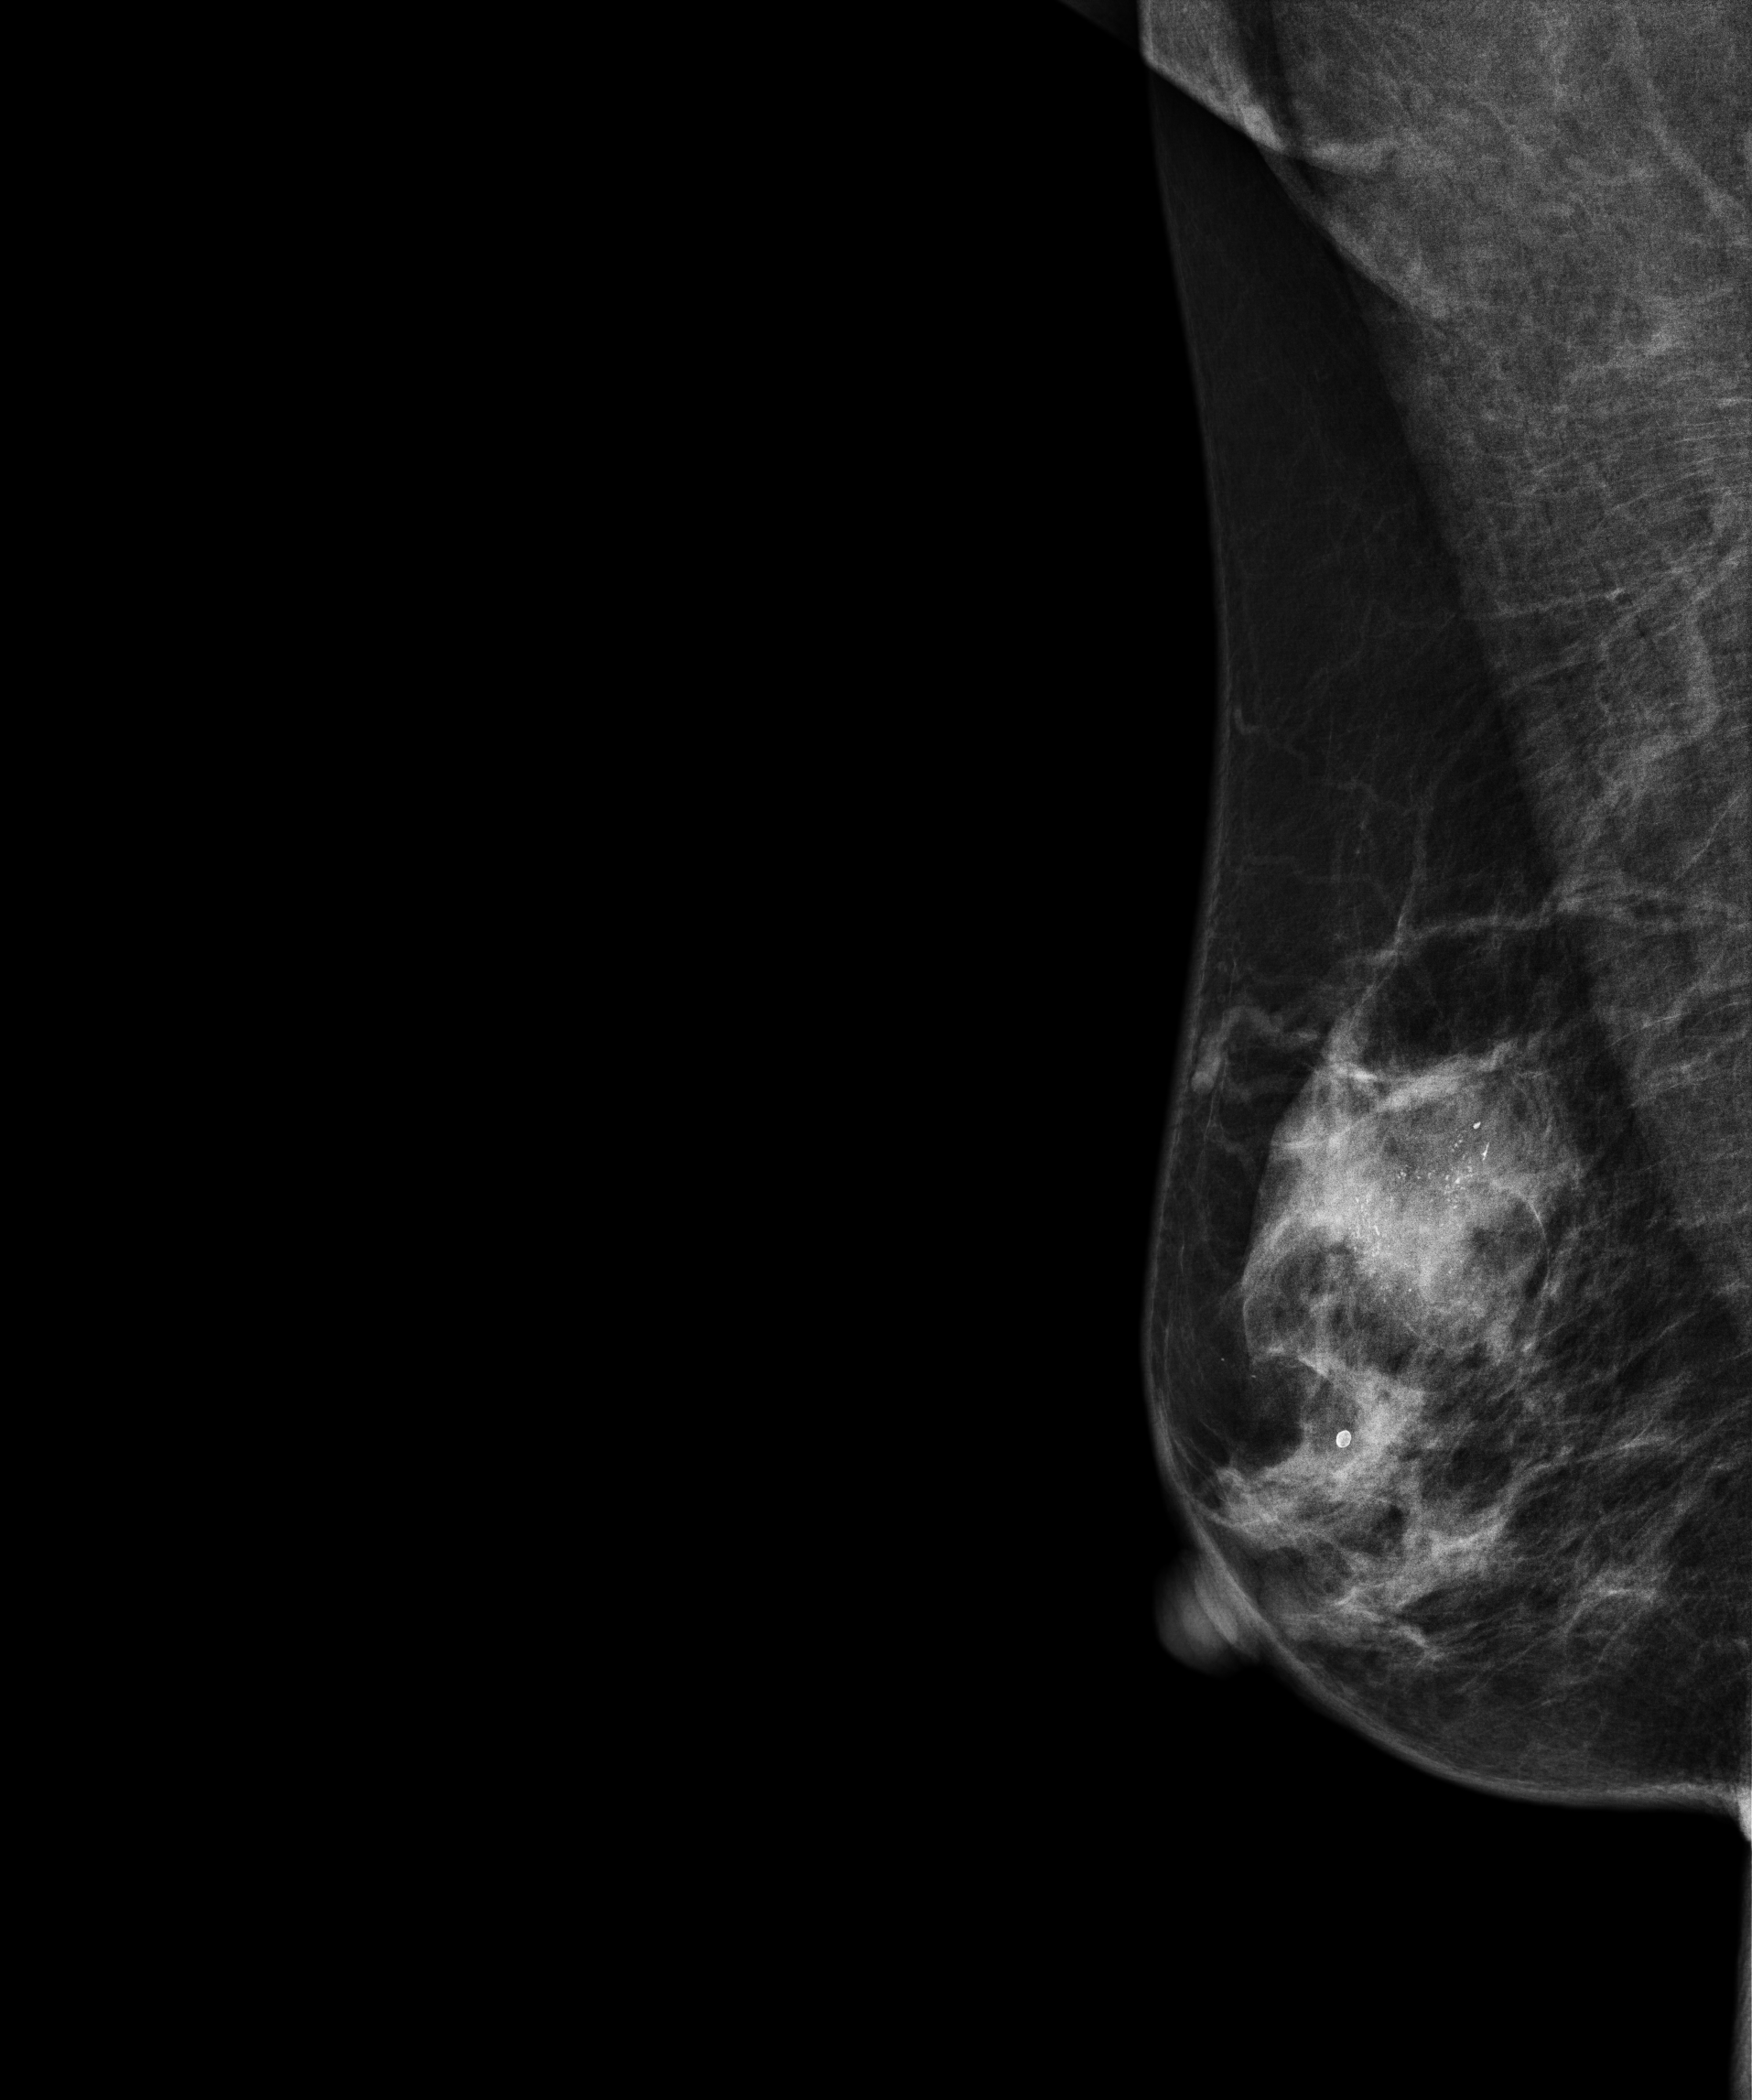
Mammogram, right breast, medio-lateral oblique view. 67 y/o patient.
This breast has a mass and calcifications, biopsy-proven malignant.